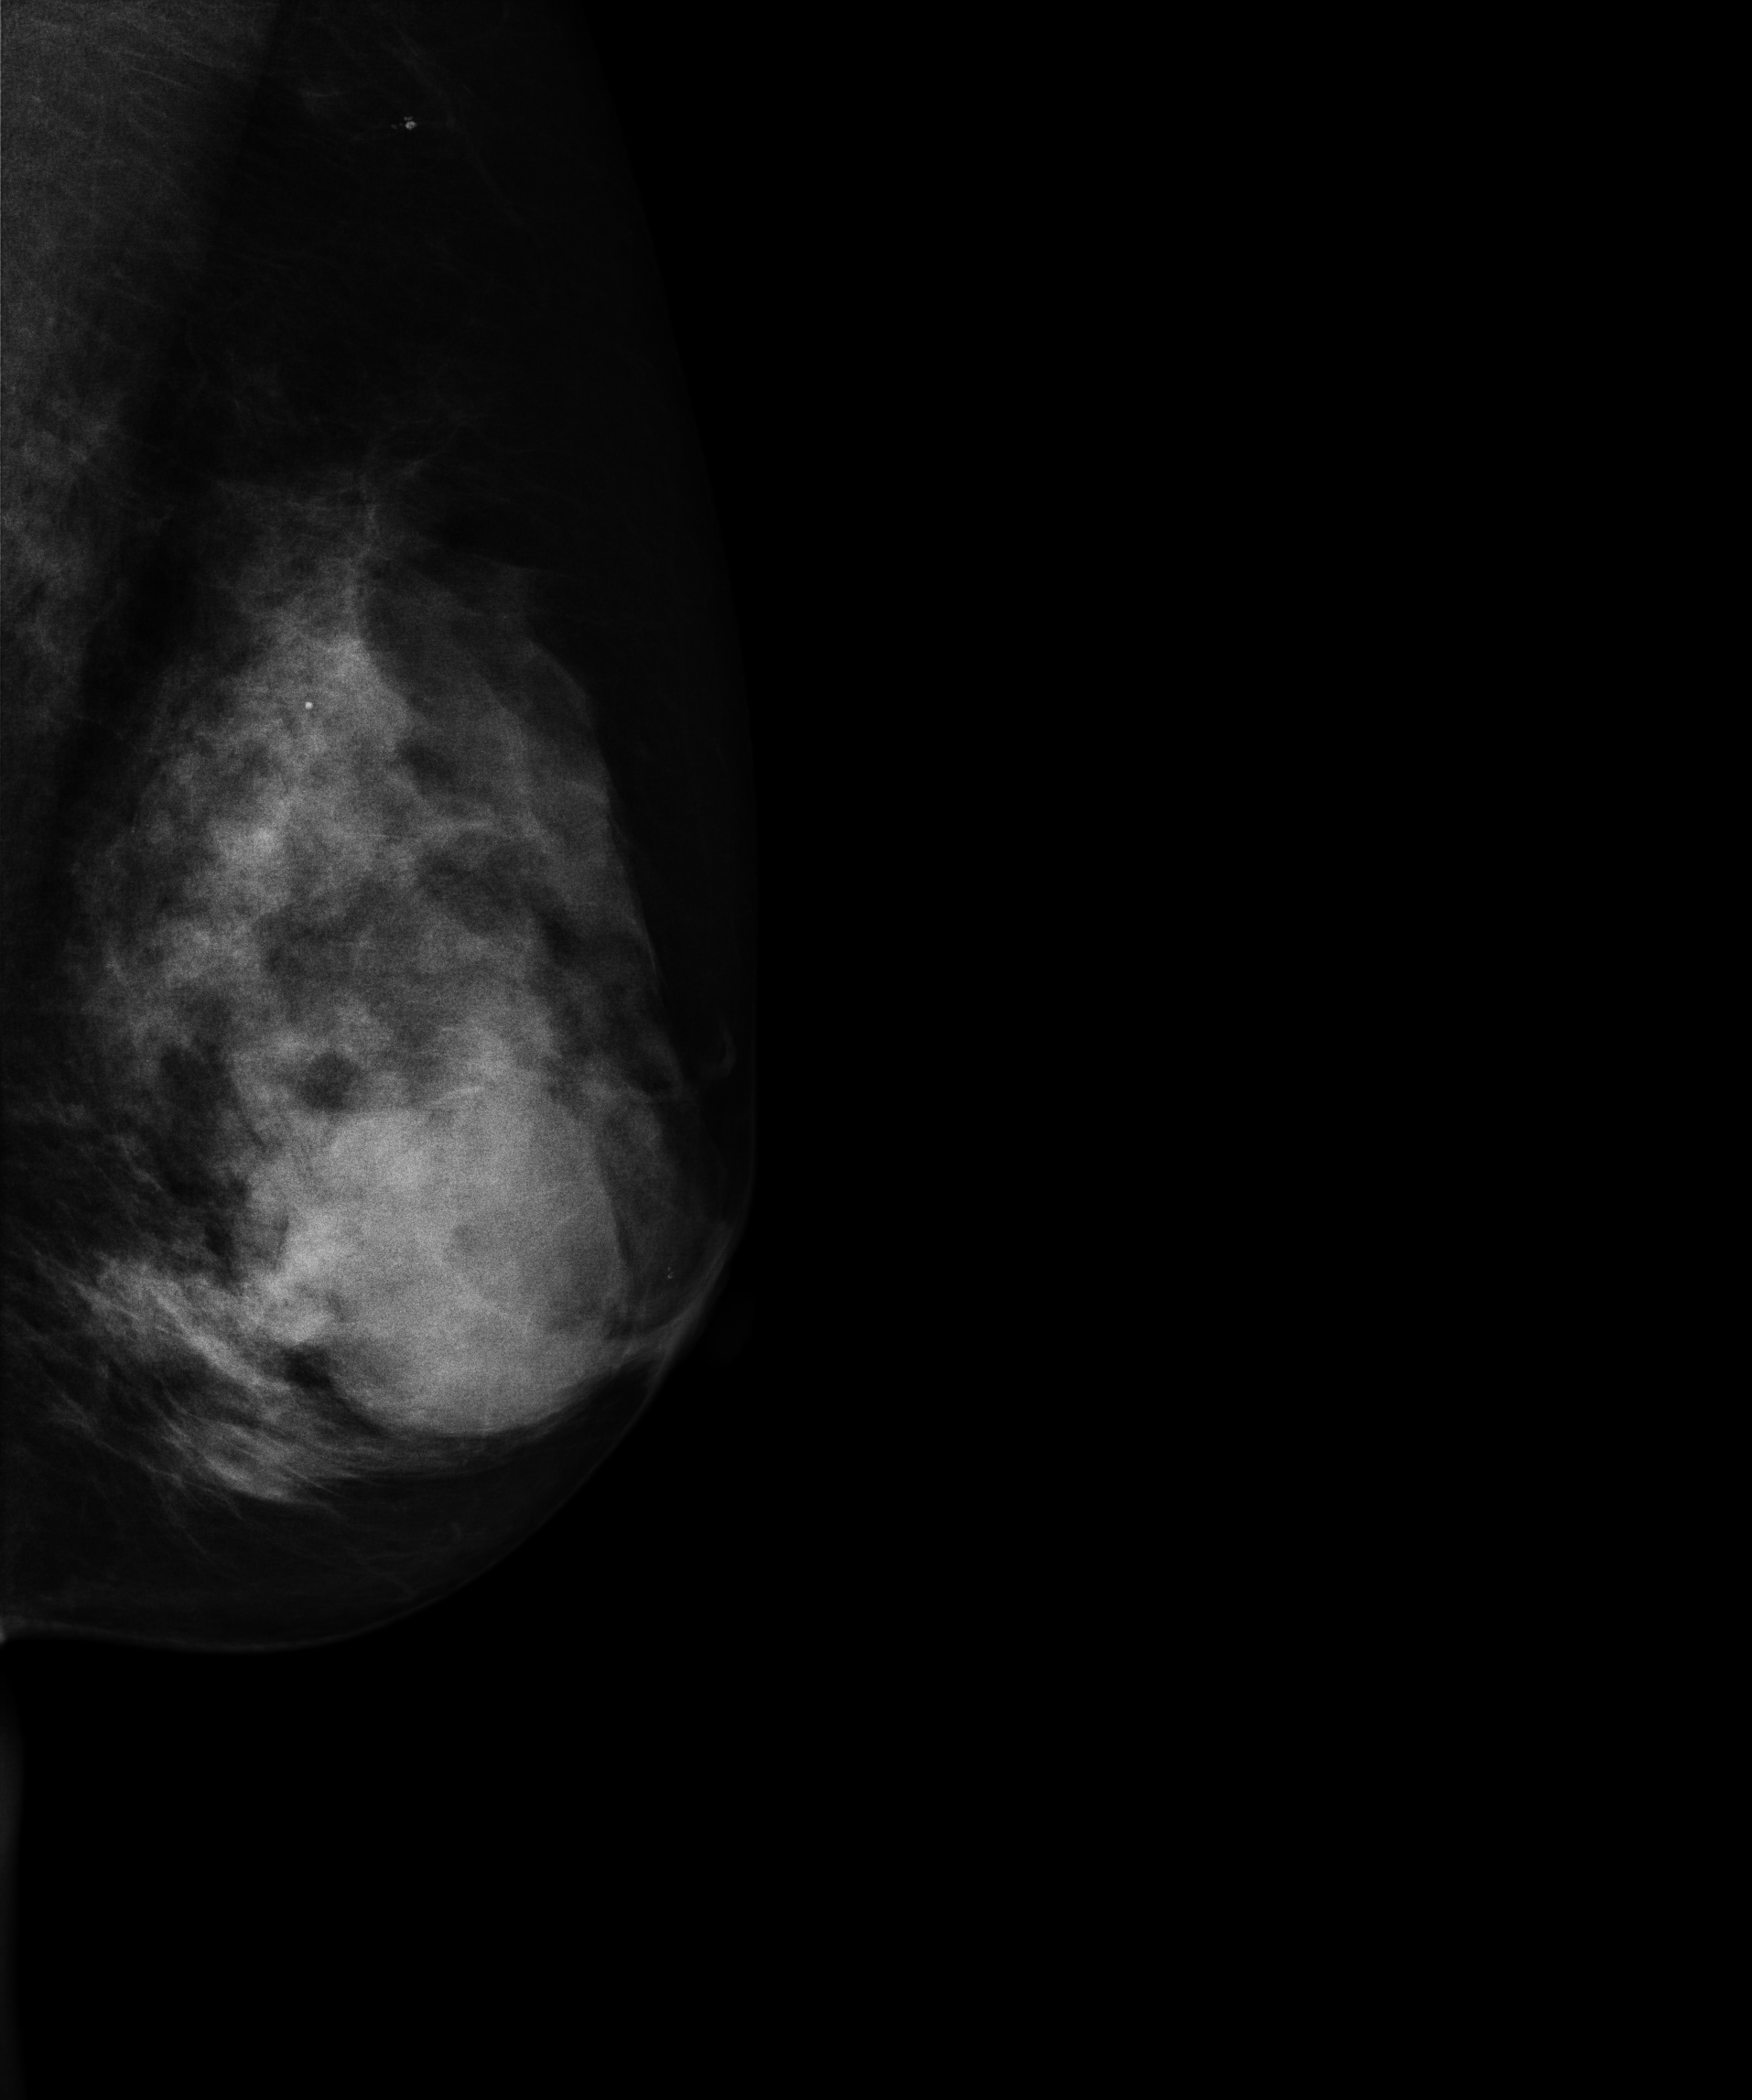
Mammogram — left medio-lateral oblique. 54-year-old patient.
This breast has a mass, histologically confirmed malignant.